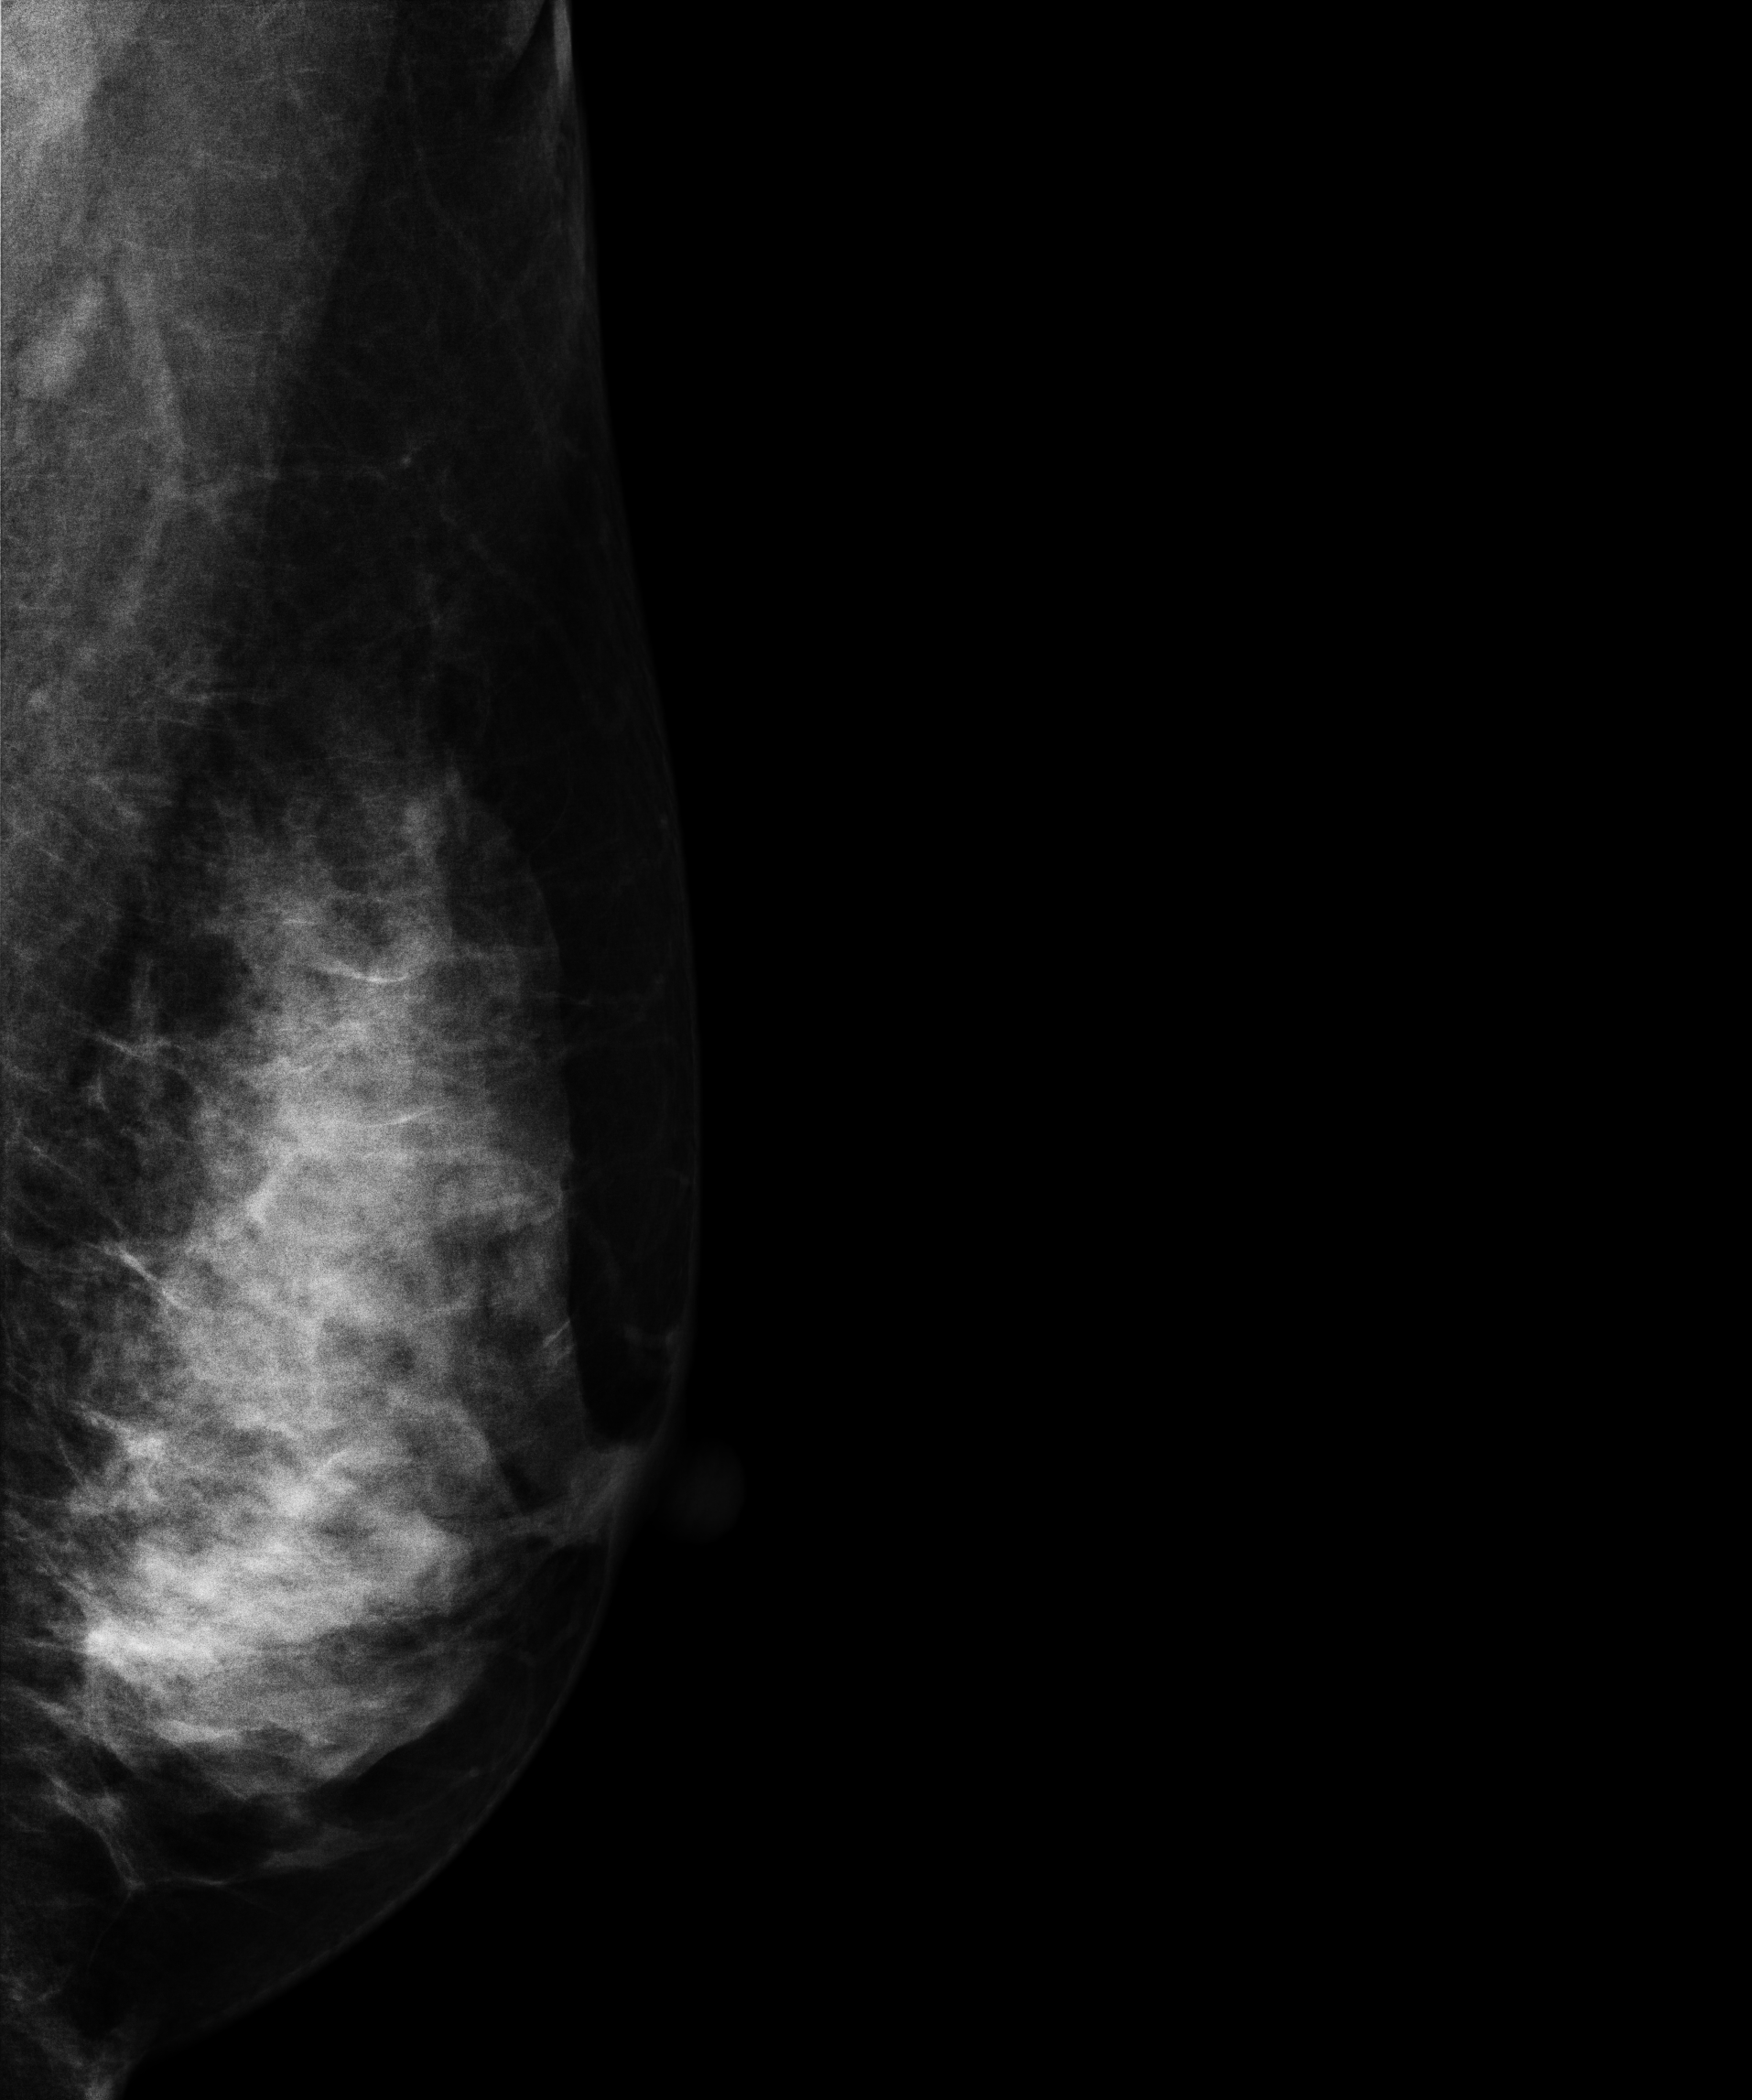
Medio-lateral oblique mammogram of the left breast. 35-year-old patient.
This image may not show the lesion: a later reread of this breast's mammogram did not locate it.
This breast has a mass, histologically confirmed benign.